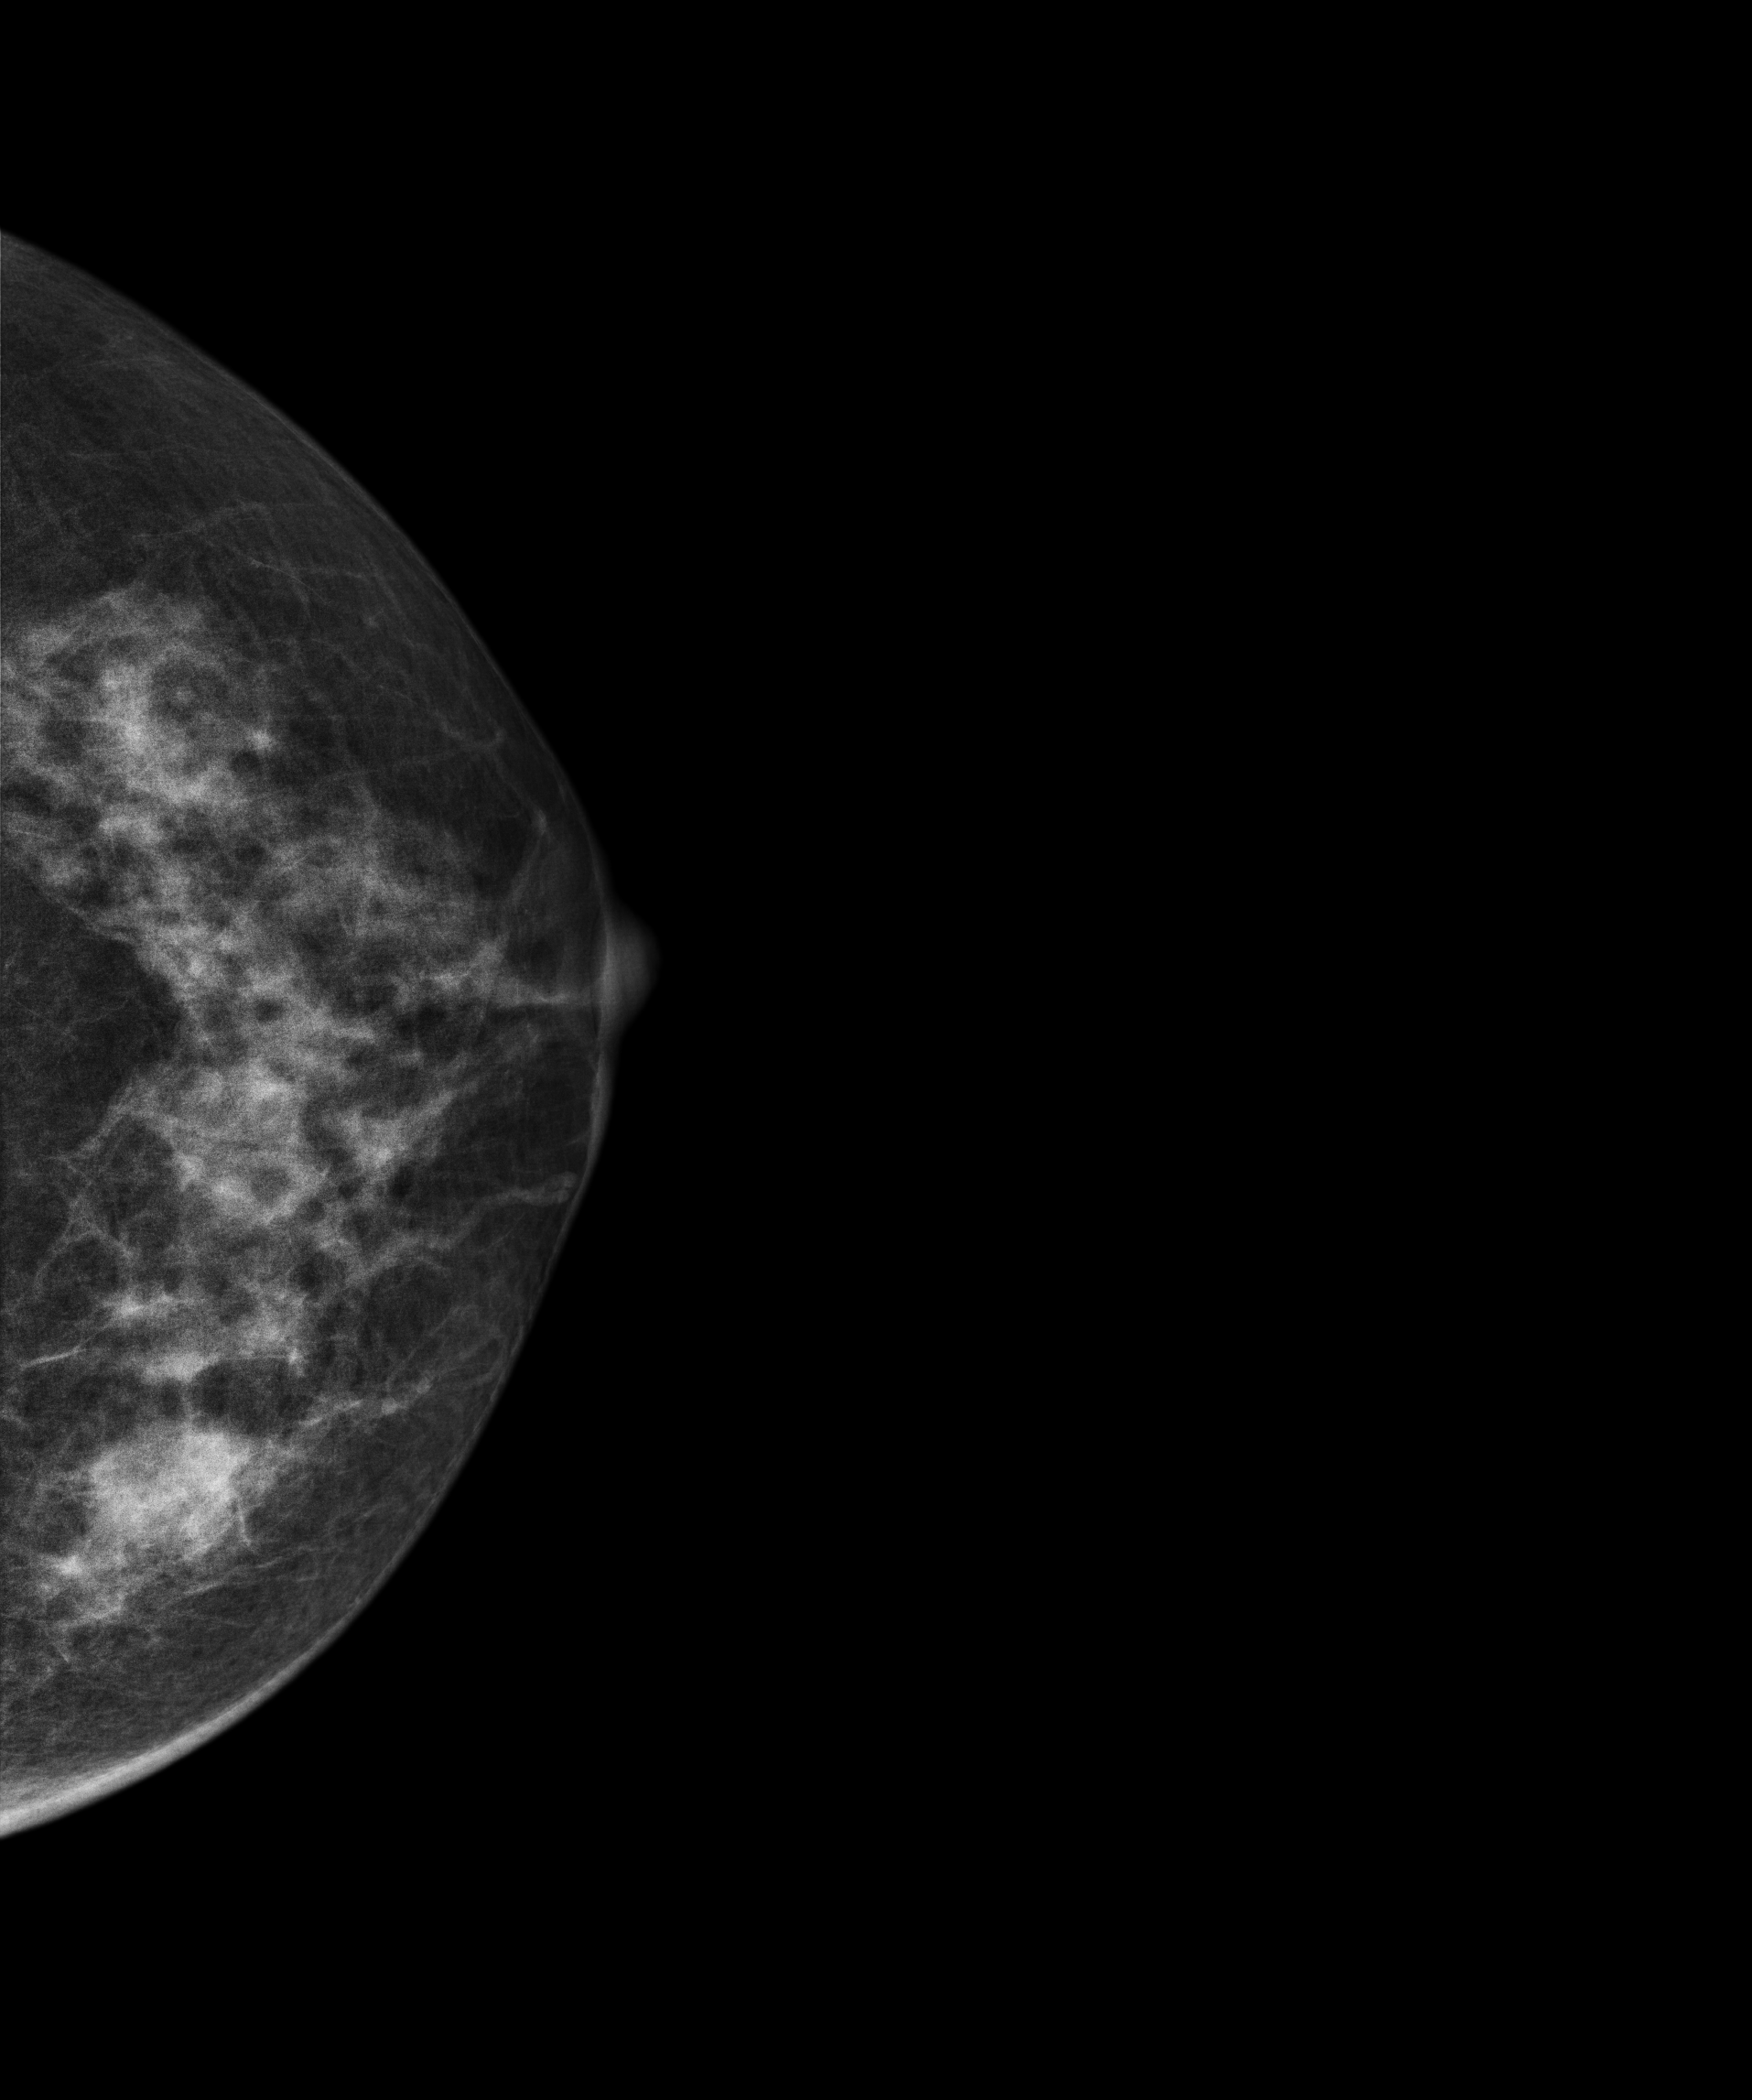
Cranio-caudal mammogram of the left breast. 63-year-old patient.
This breast has a mass, biopsy-proven malignant. Molecular subtype: luminal B.